Left-breast mammogram, CC. 43 y/o patient.
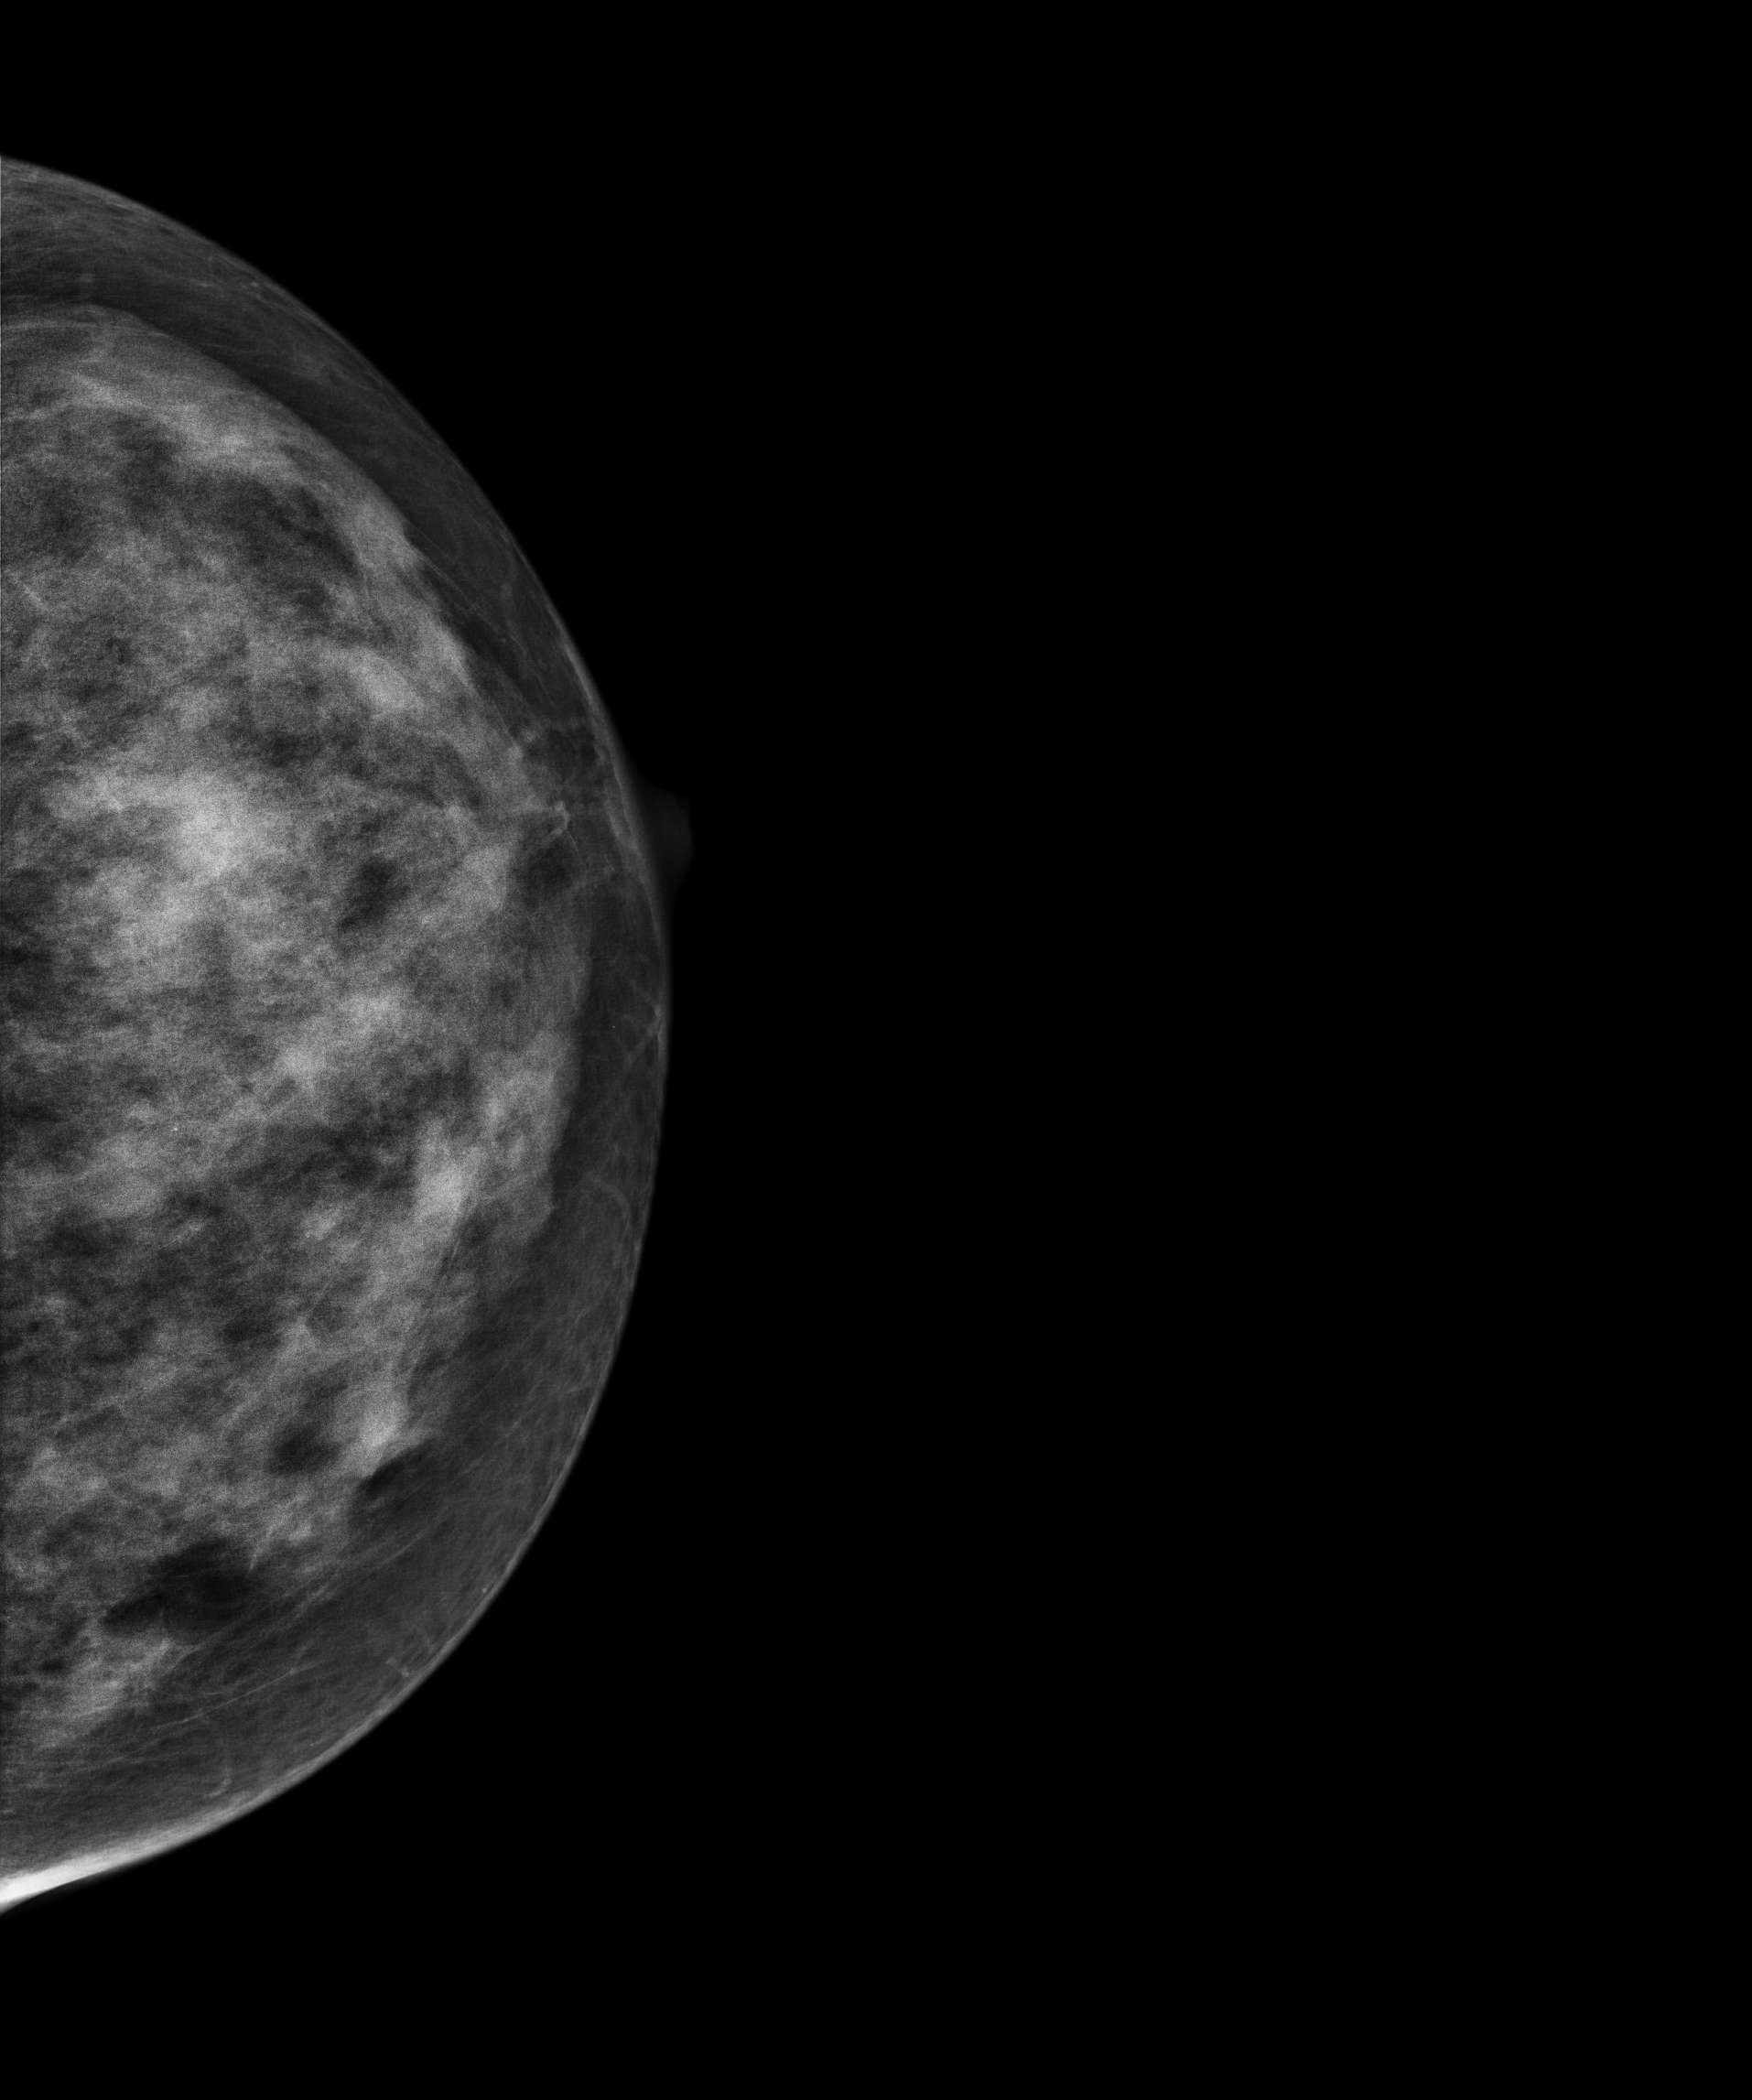
This breast has a mass, biopsy-confirmed benign.